Mammogram, left breast, cranio-caudal view. 74 y/o patient.
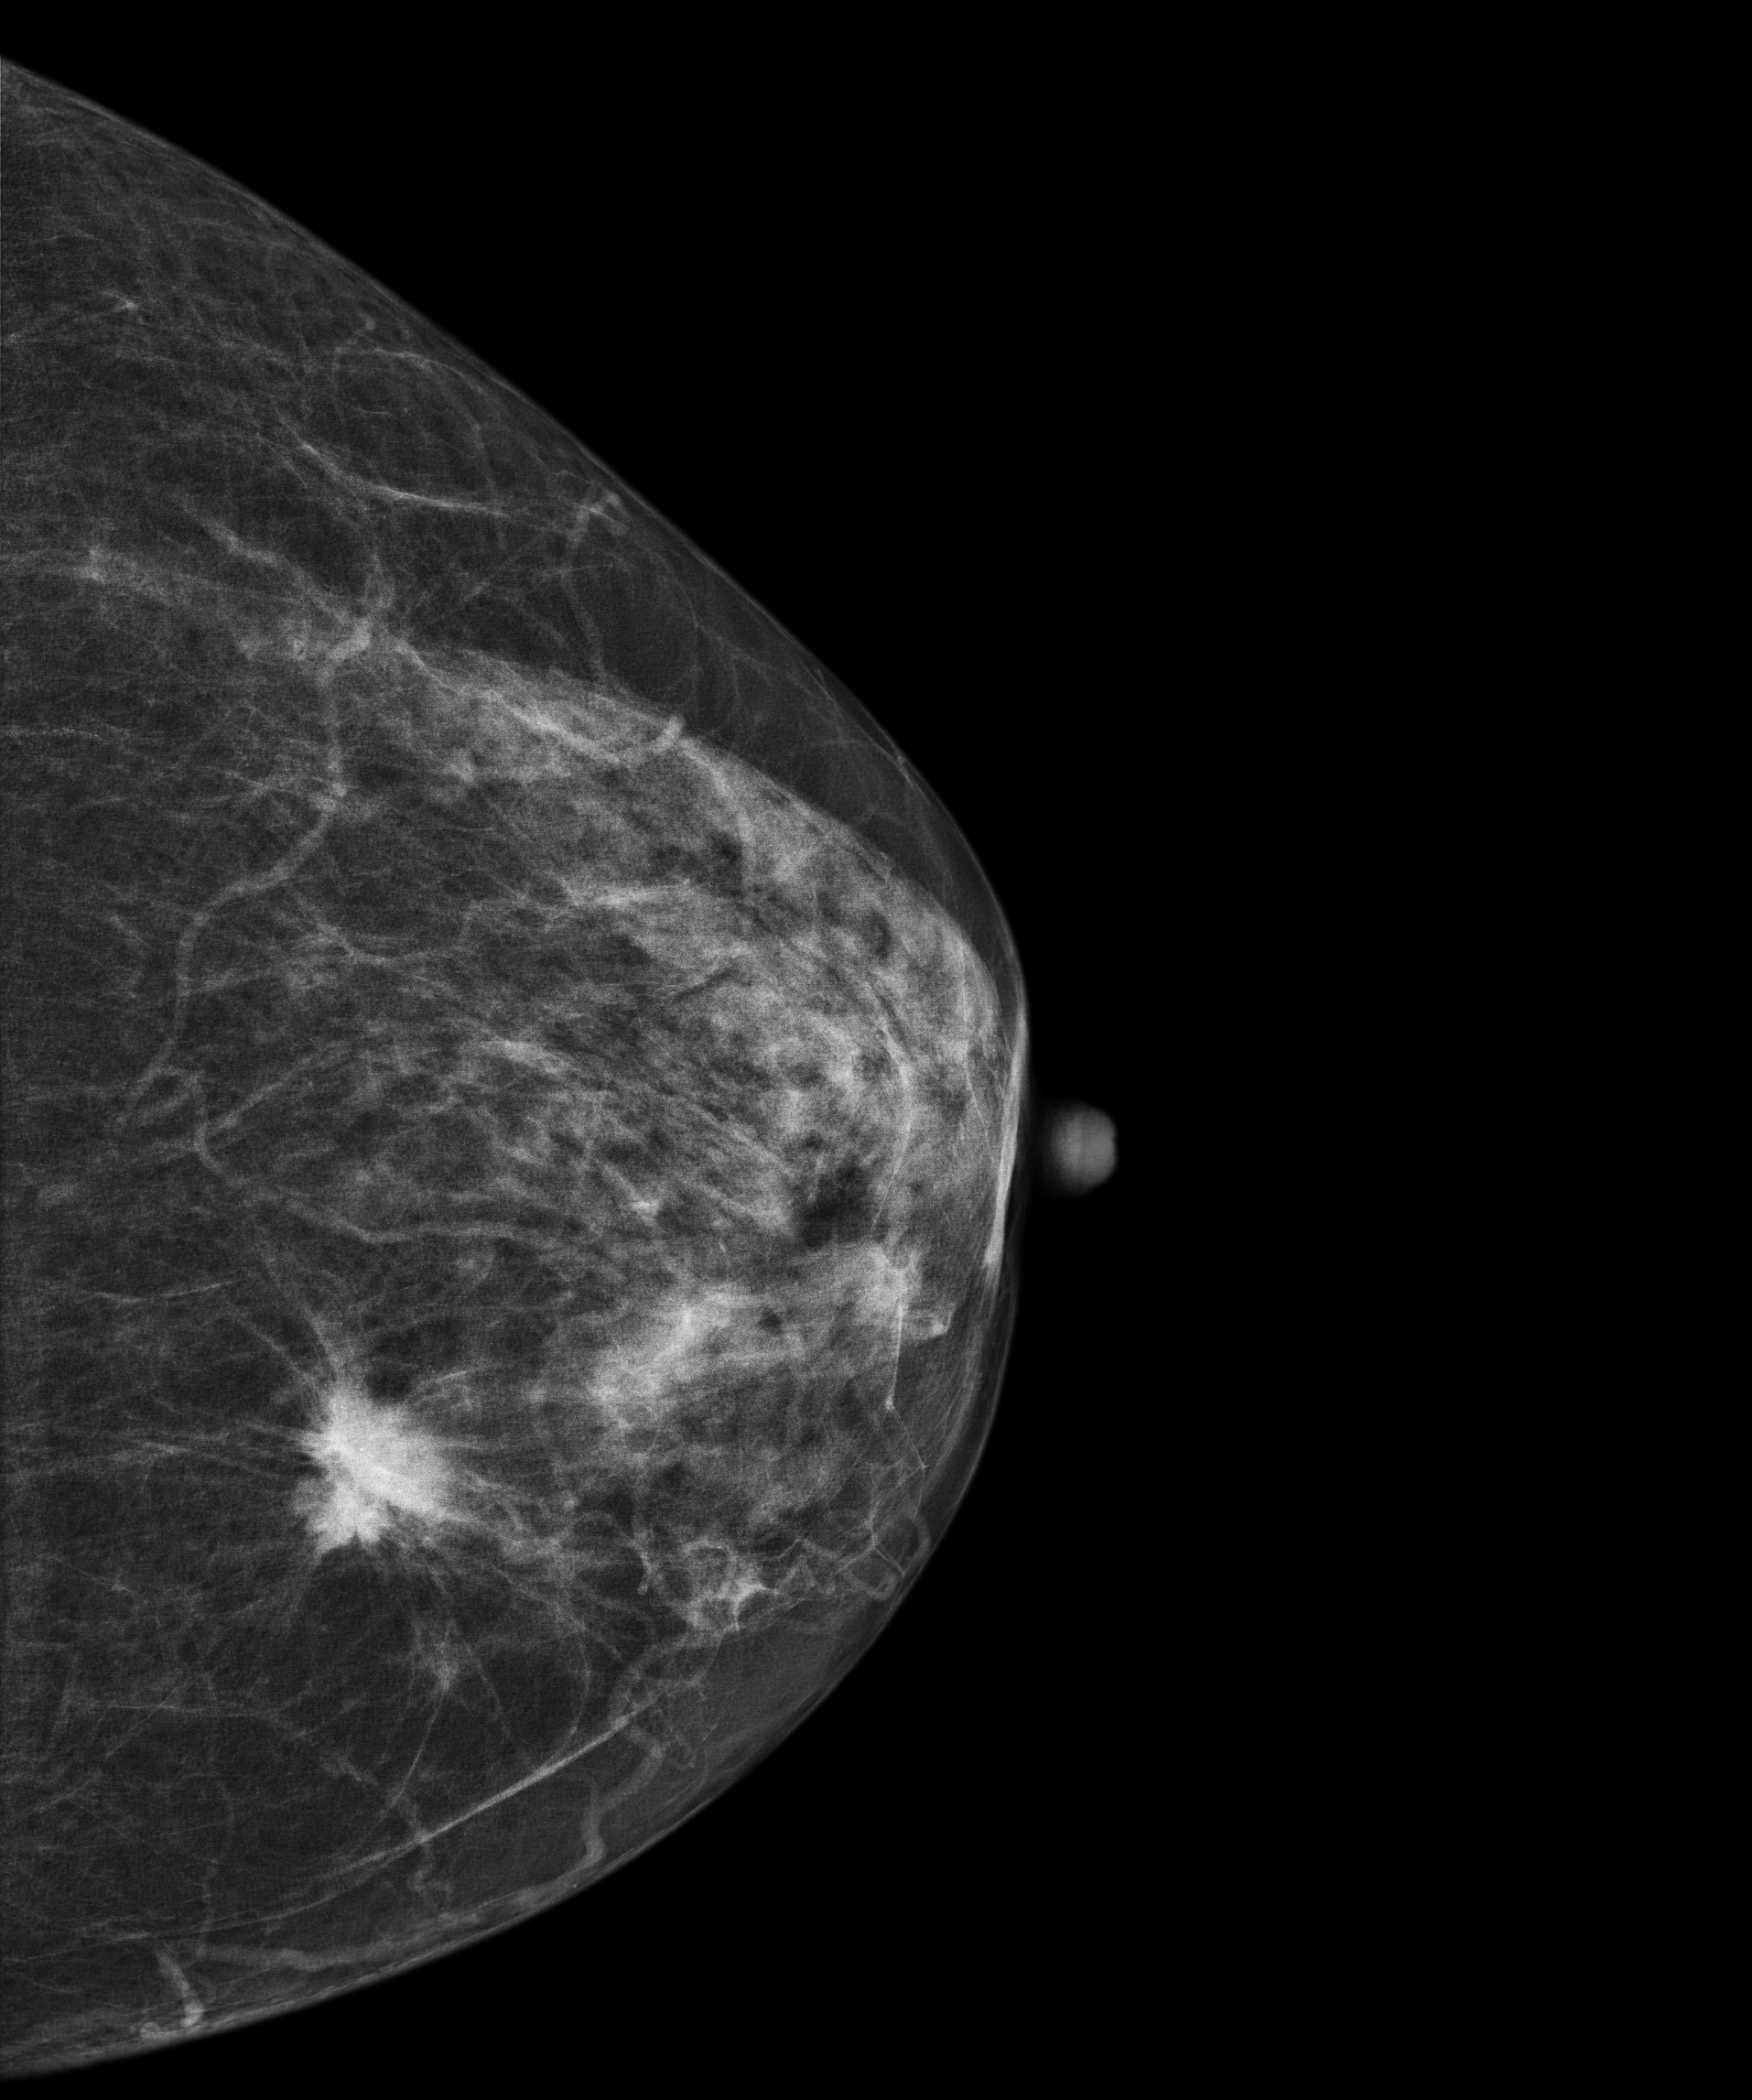
This breast has a mass, pathology-confirmed malignant.